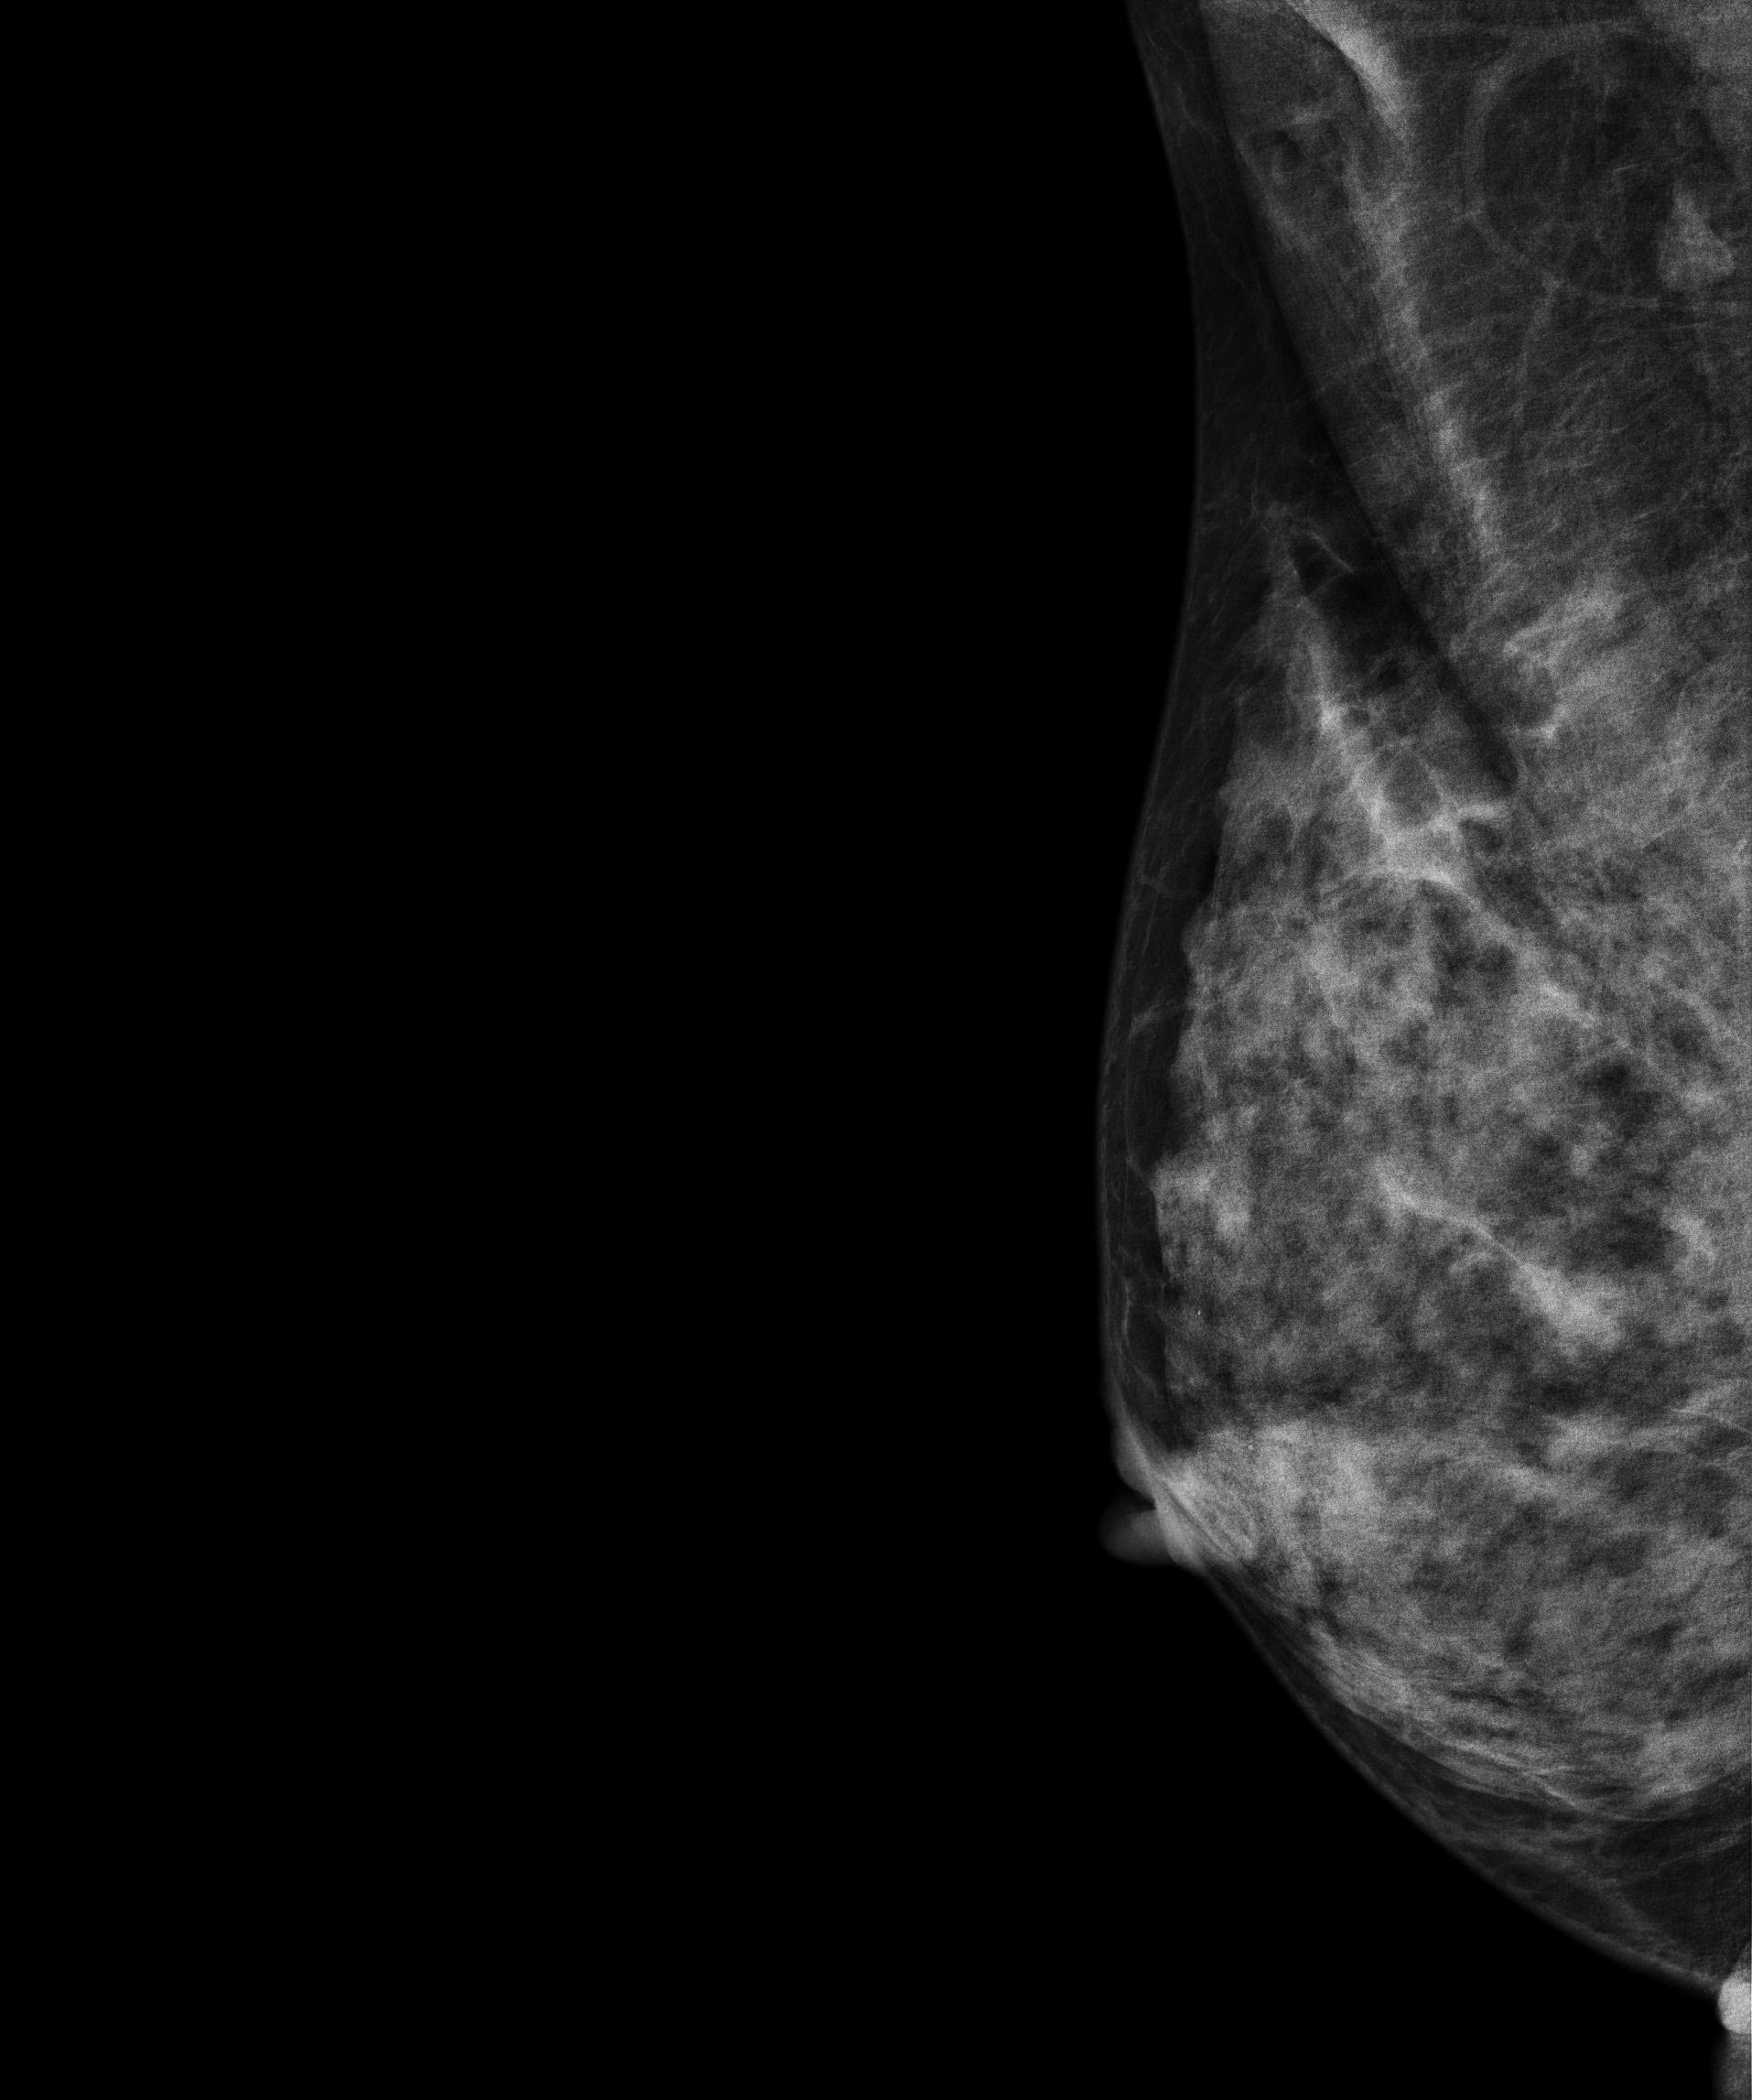
Right-breast mammogram, MLO. 49 y/o patient.
Contralateral breast — no documented abnormality on this side.